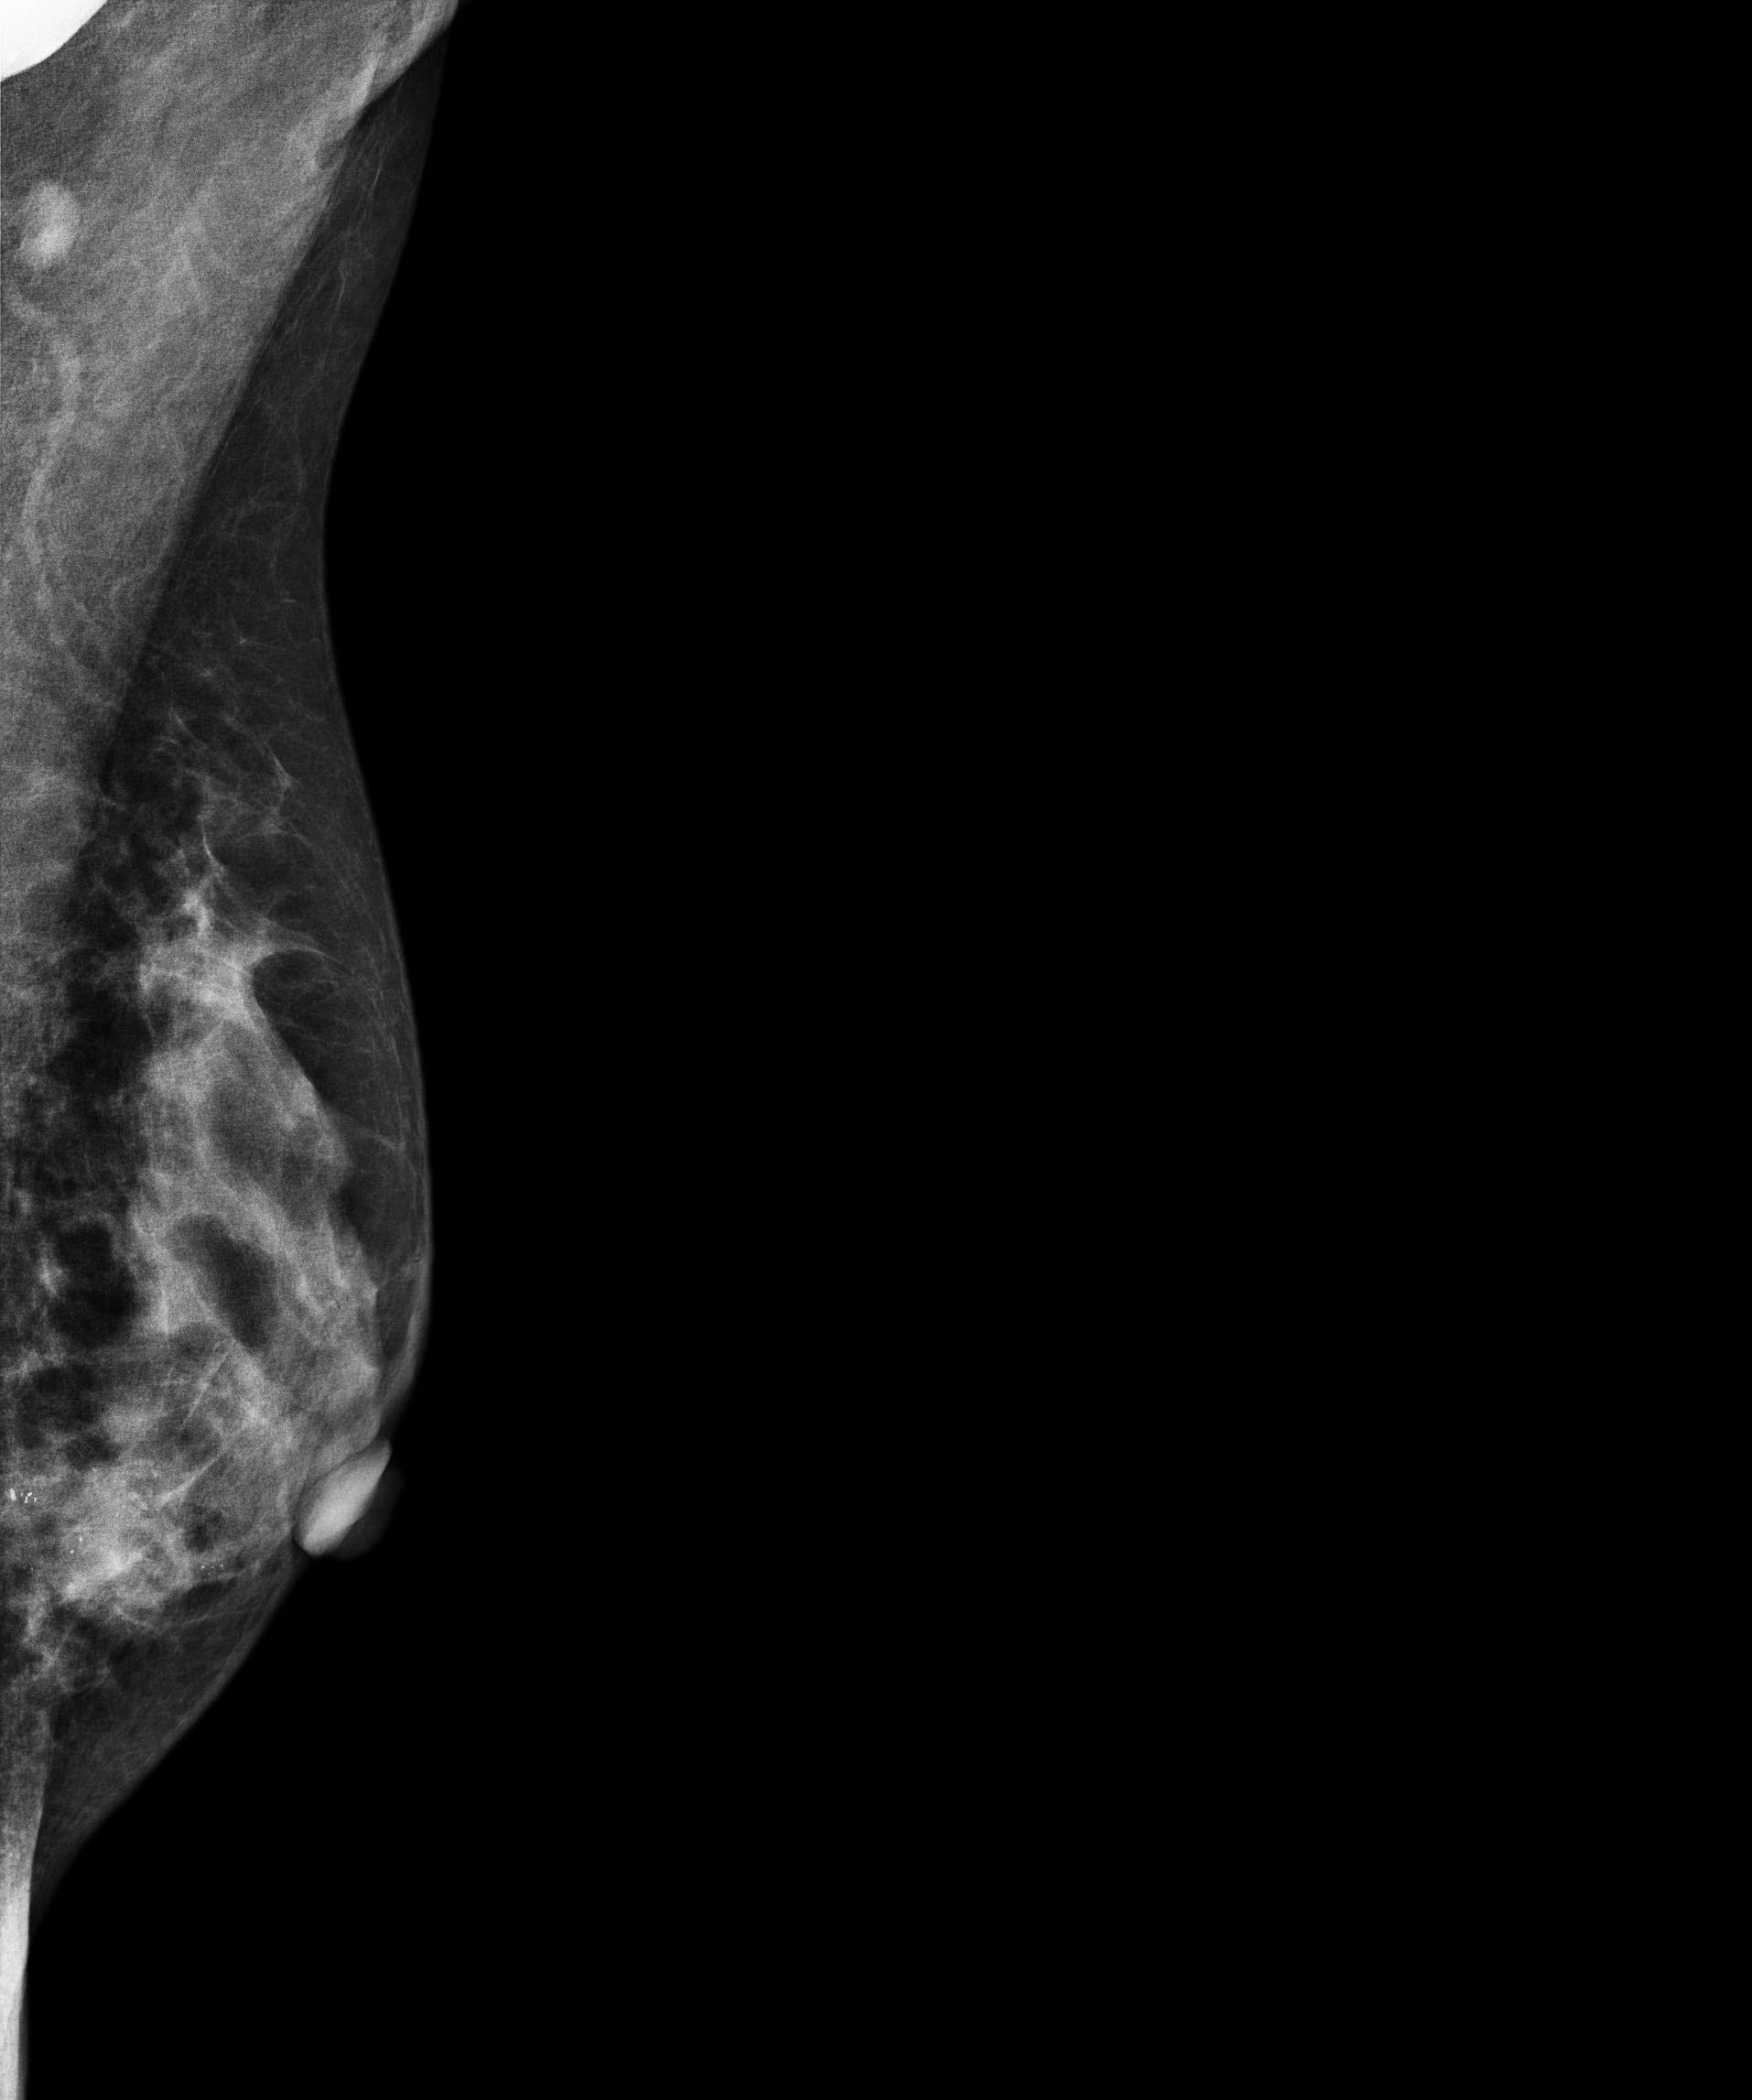
Mammogram, left breast, medio-lateral oblique view. 50-year-old patient.
This breast has a mass and calcifications, pathology-confirmed malignant. Molecular subtype: HER2-enriched.